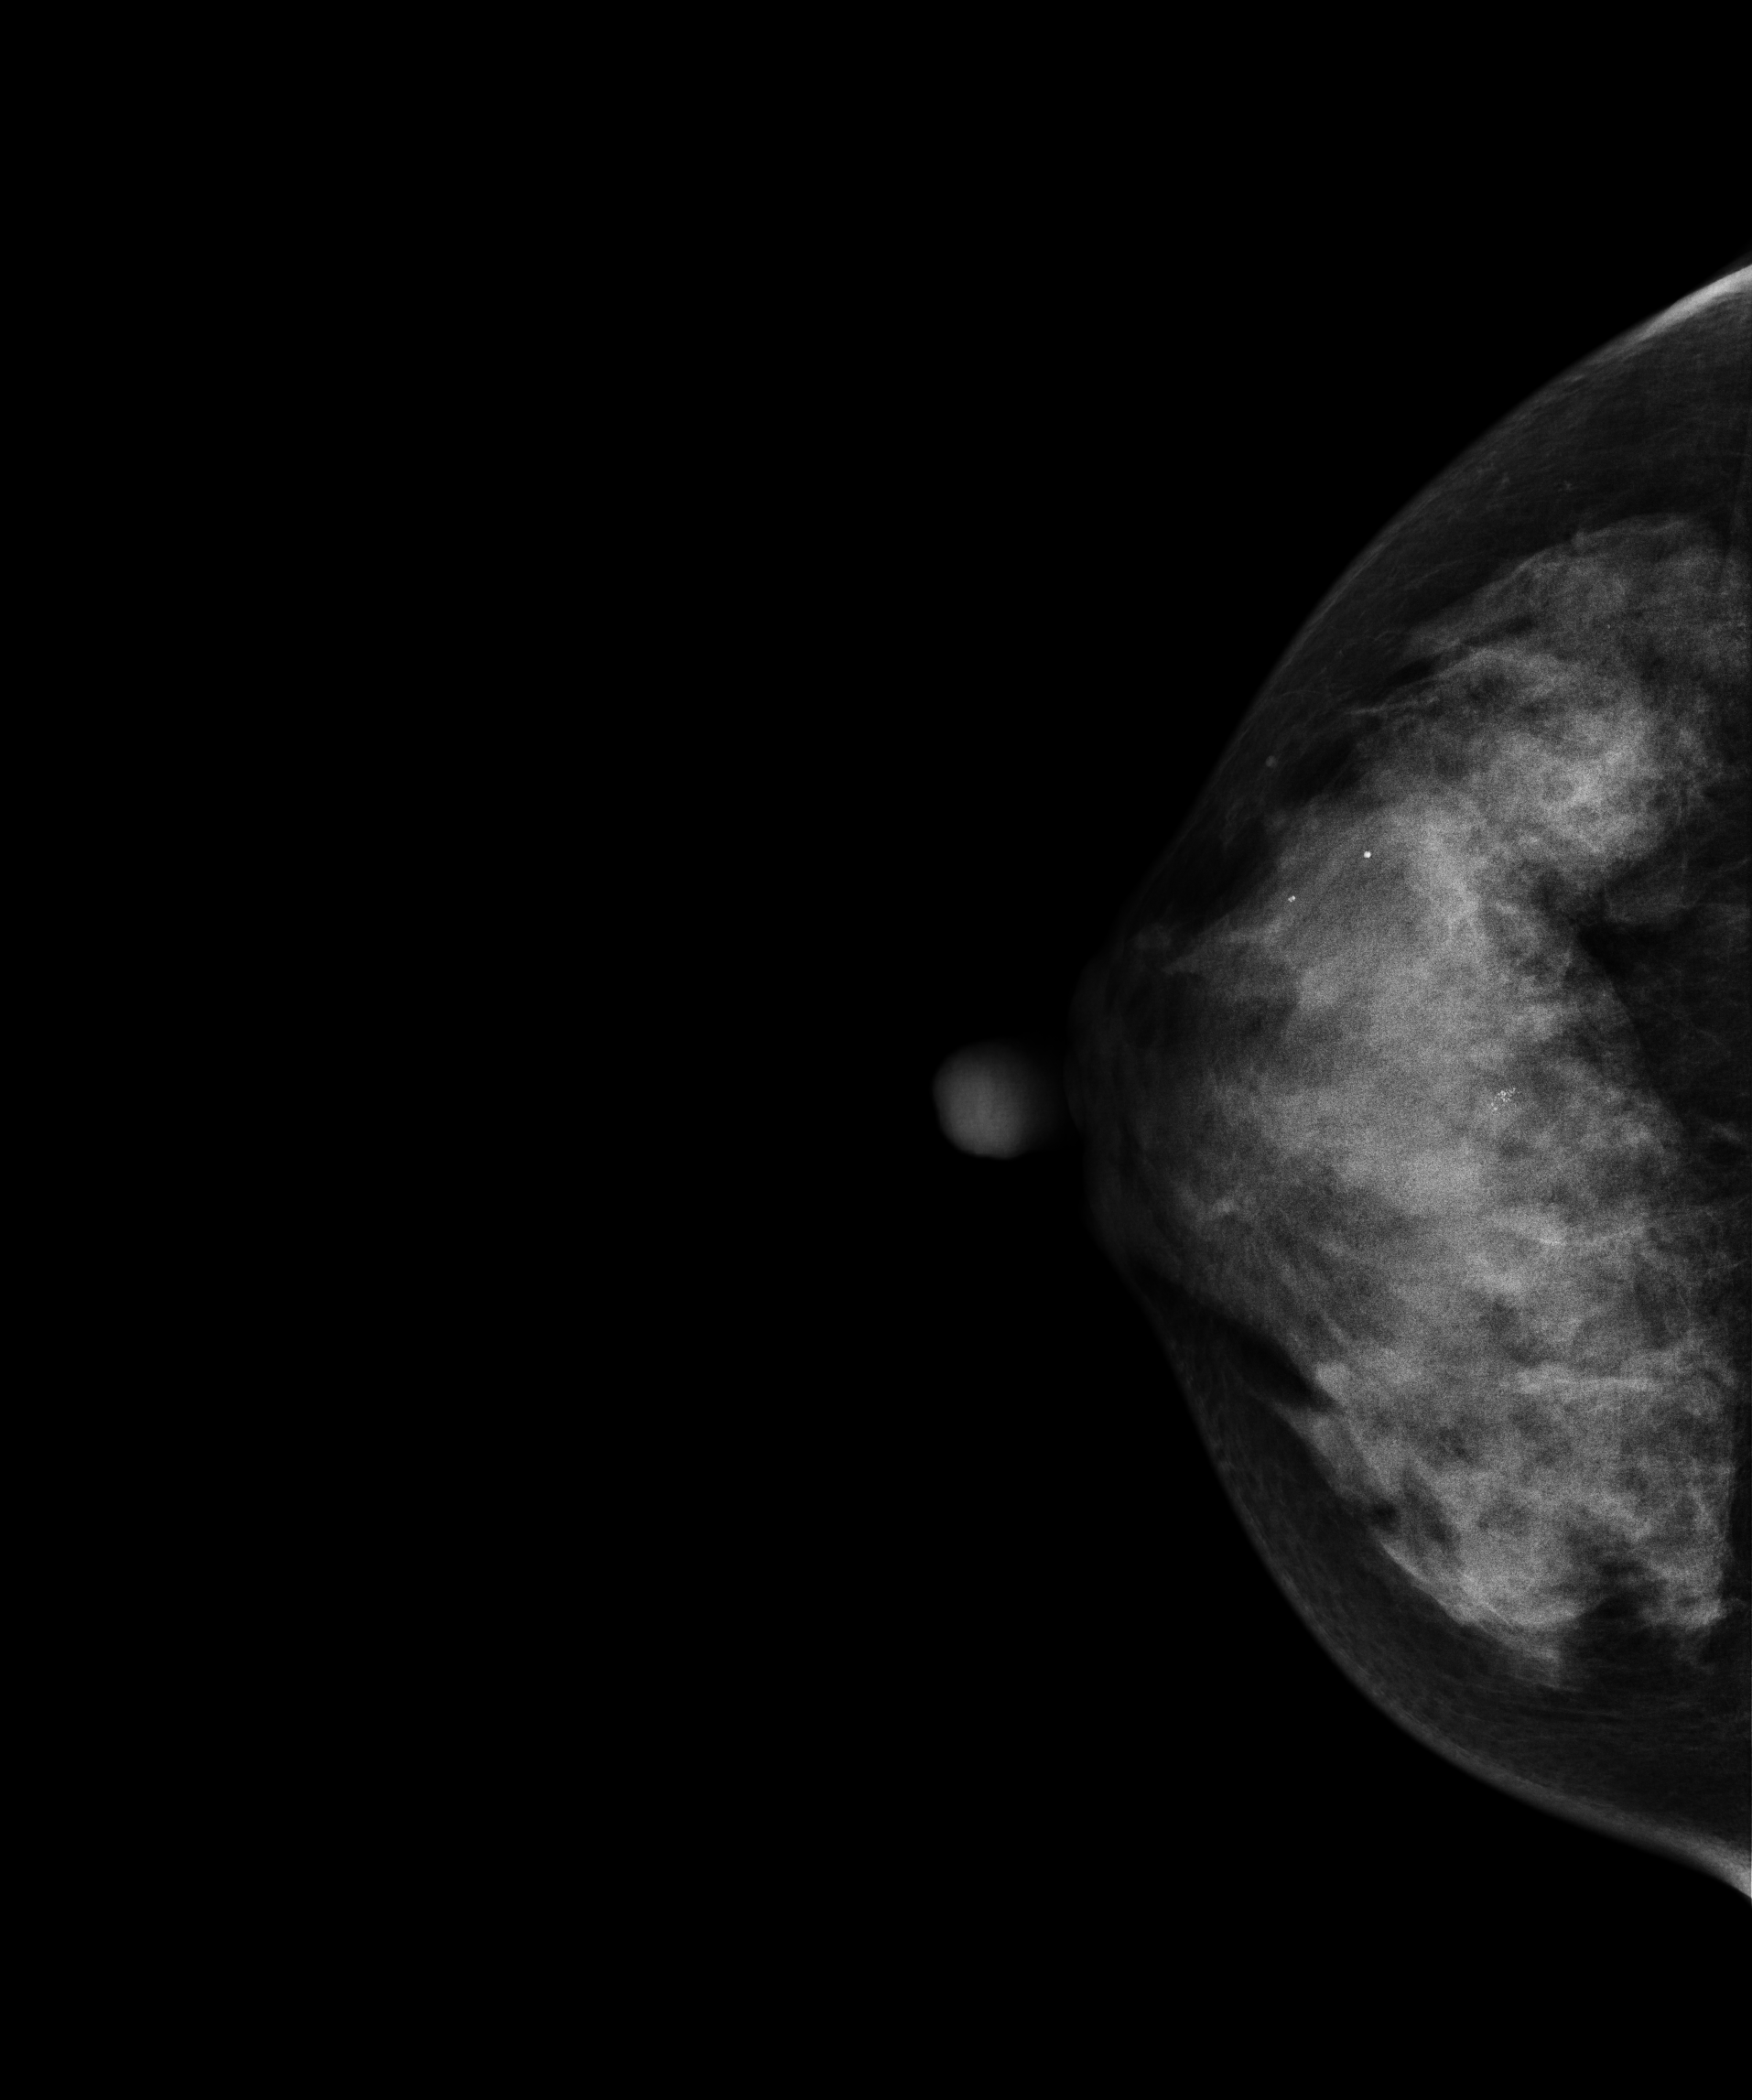
Cranio-caudal mammogram of the right breast. 53 y/o patient.
This breast has calcifications, histologically confirmed benign.